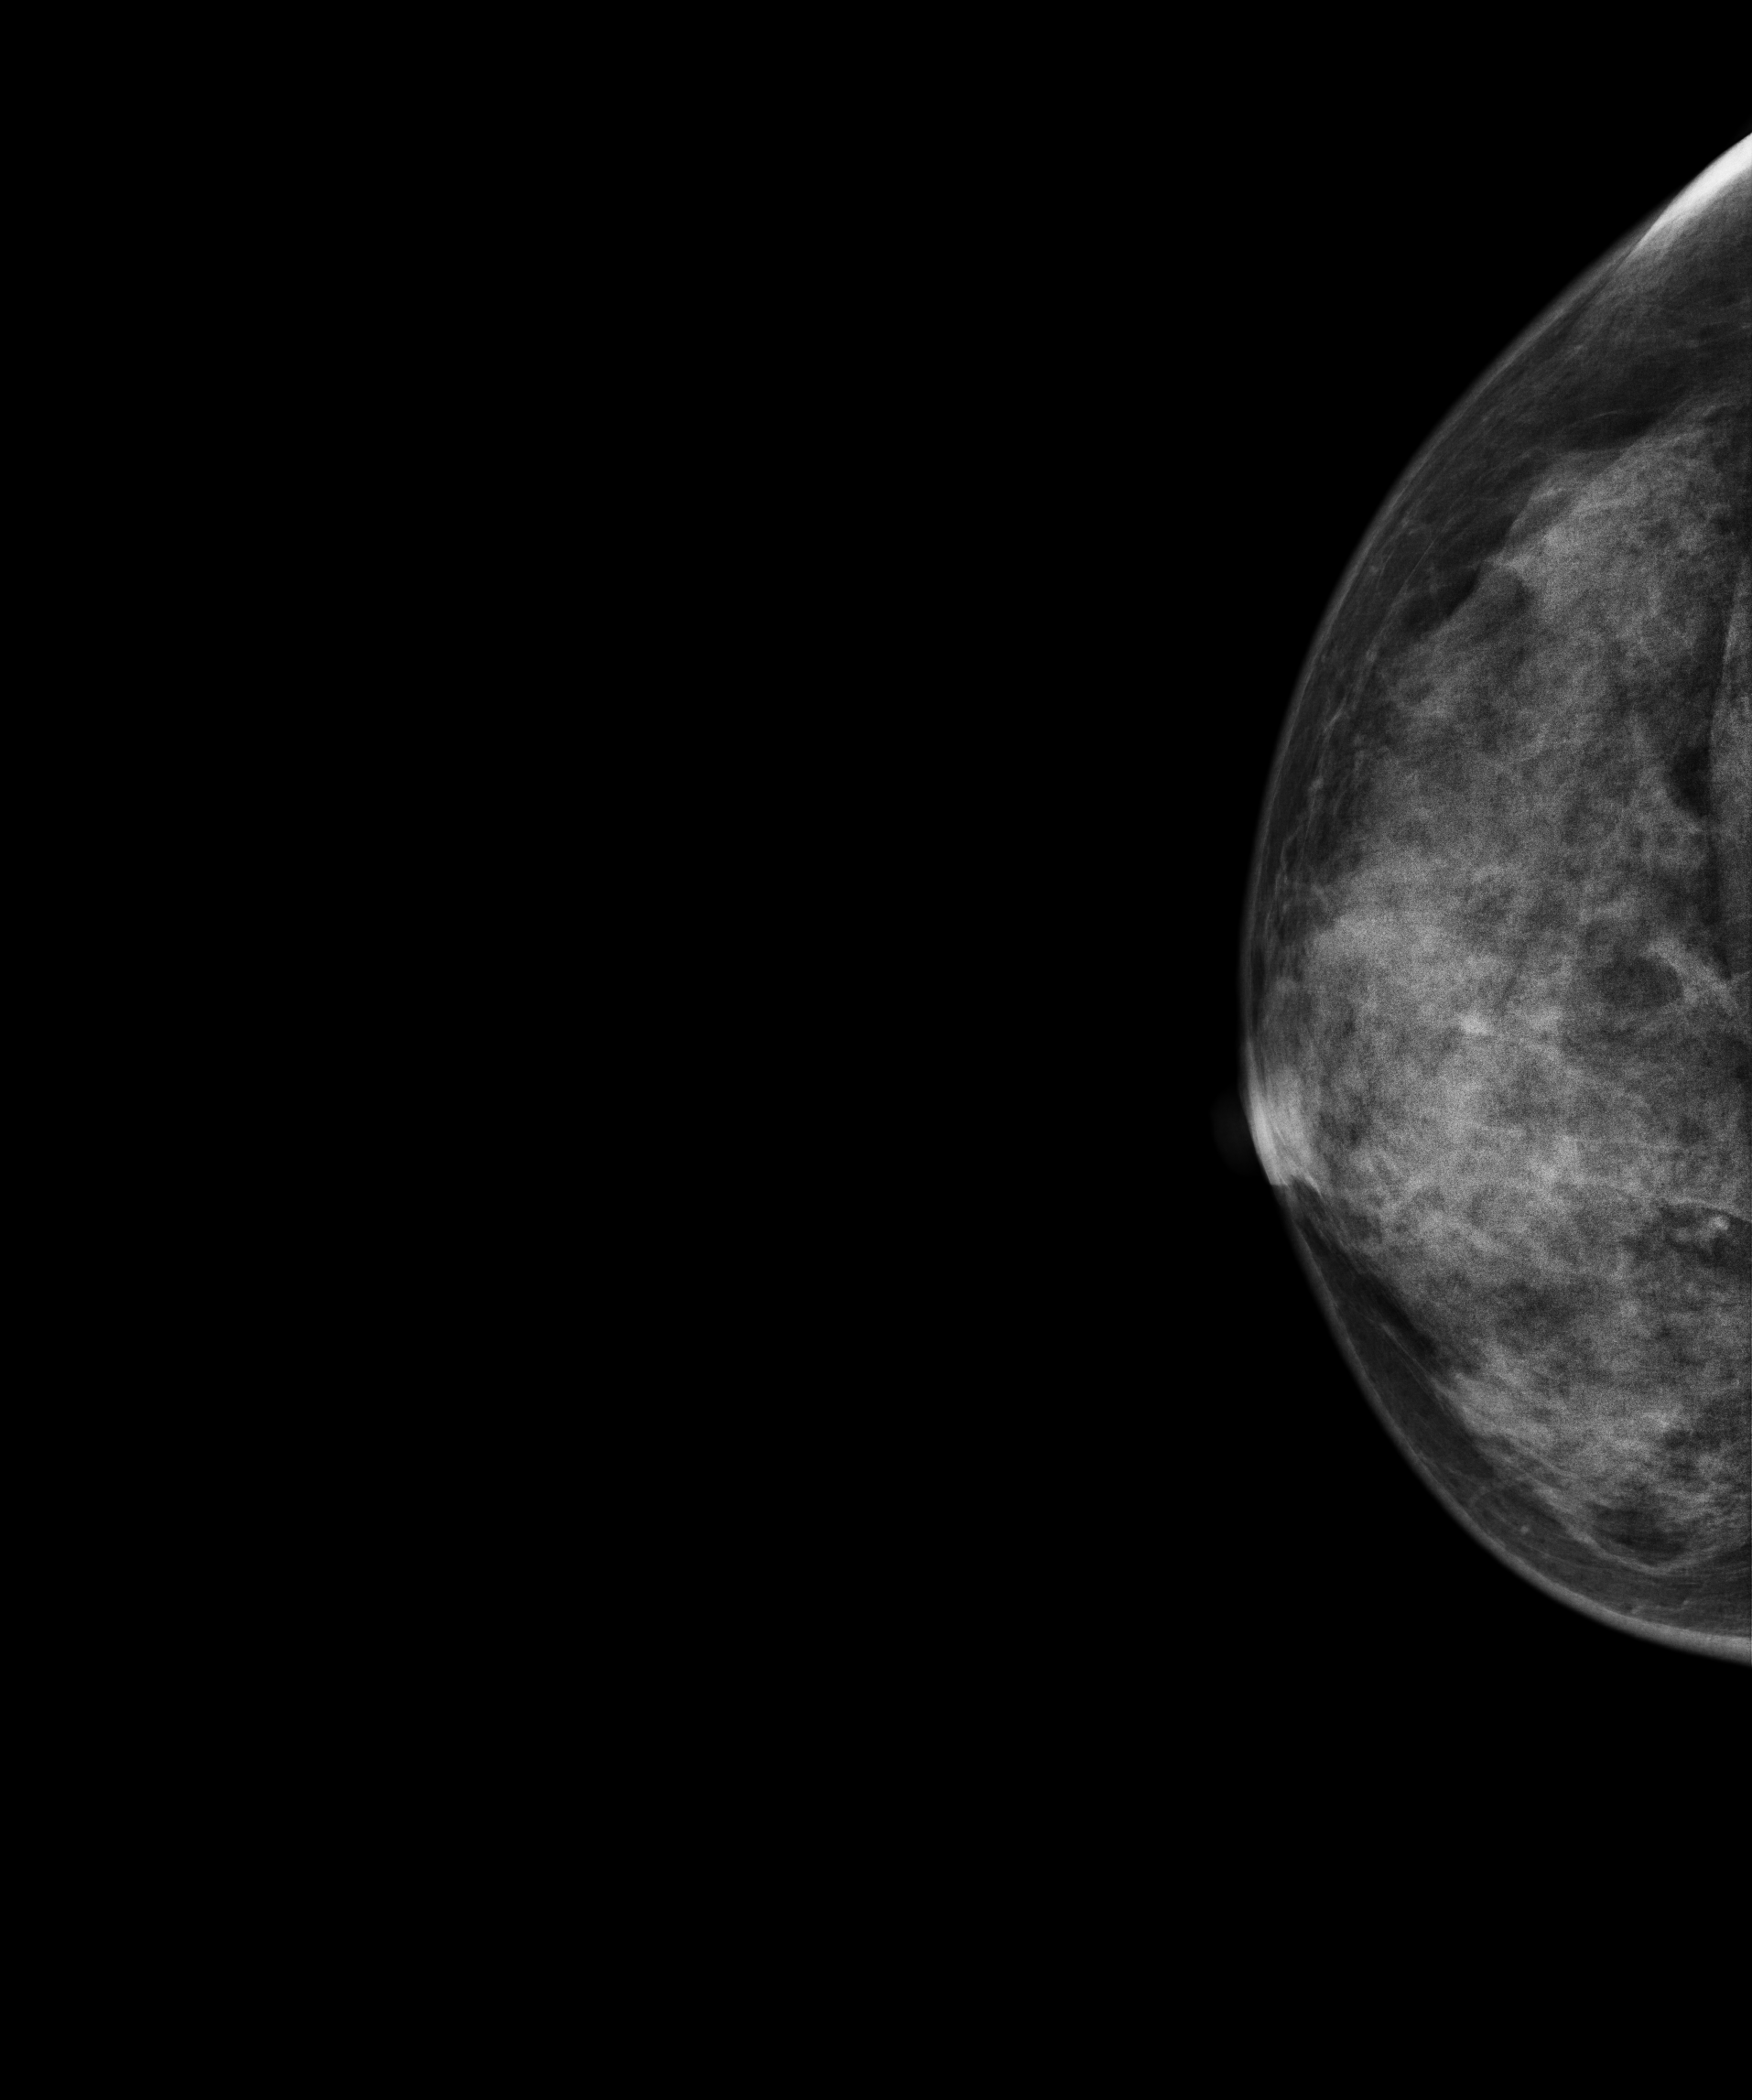
Digital mammography. Right breast, cranio-caudal projection. Patient age 33.
Contralateral breast — no documented abnormality on this side.